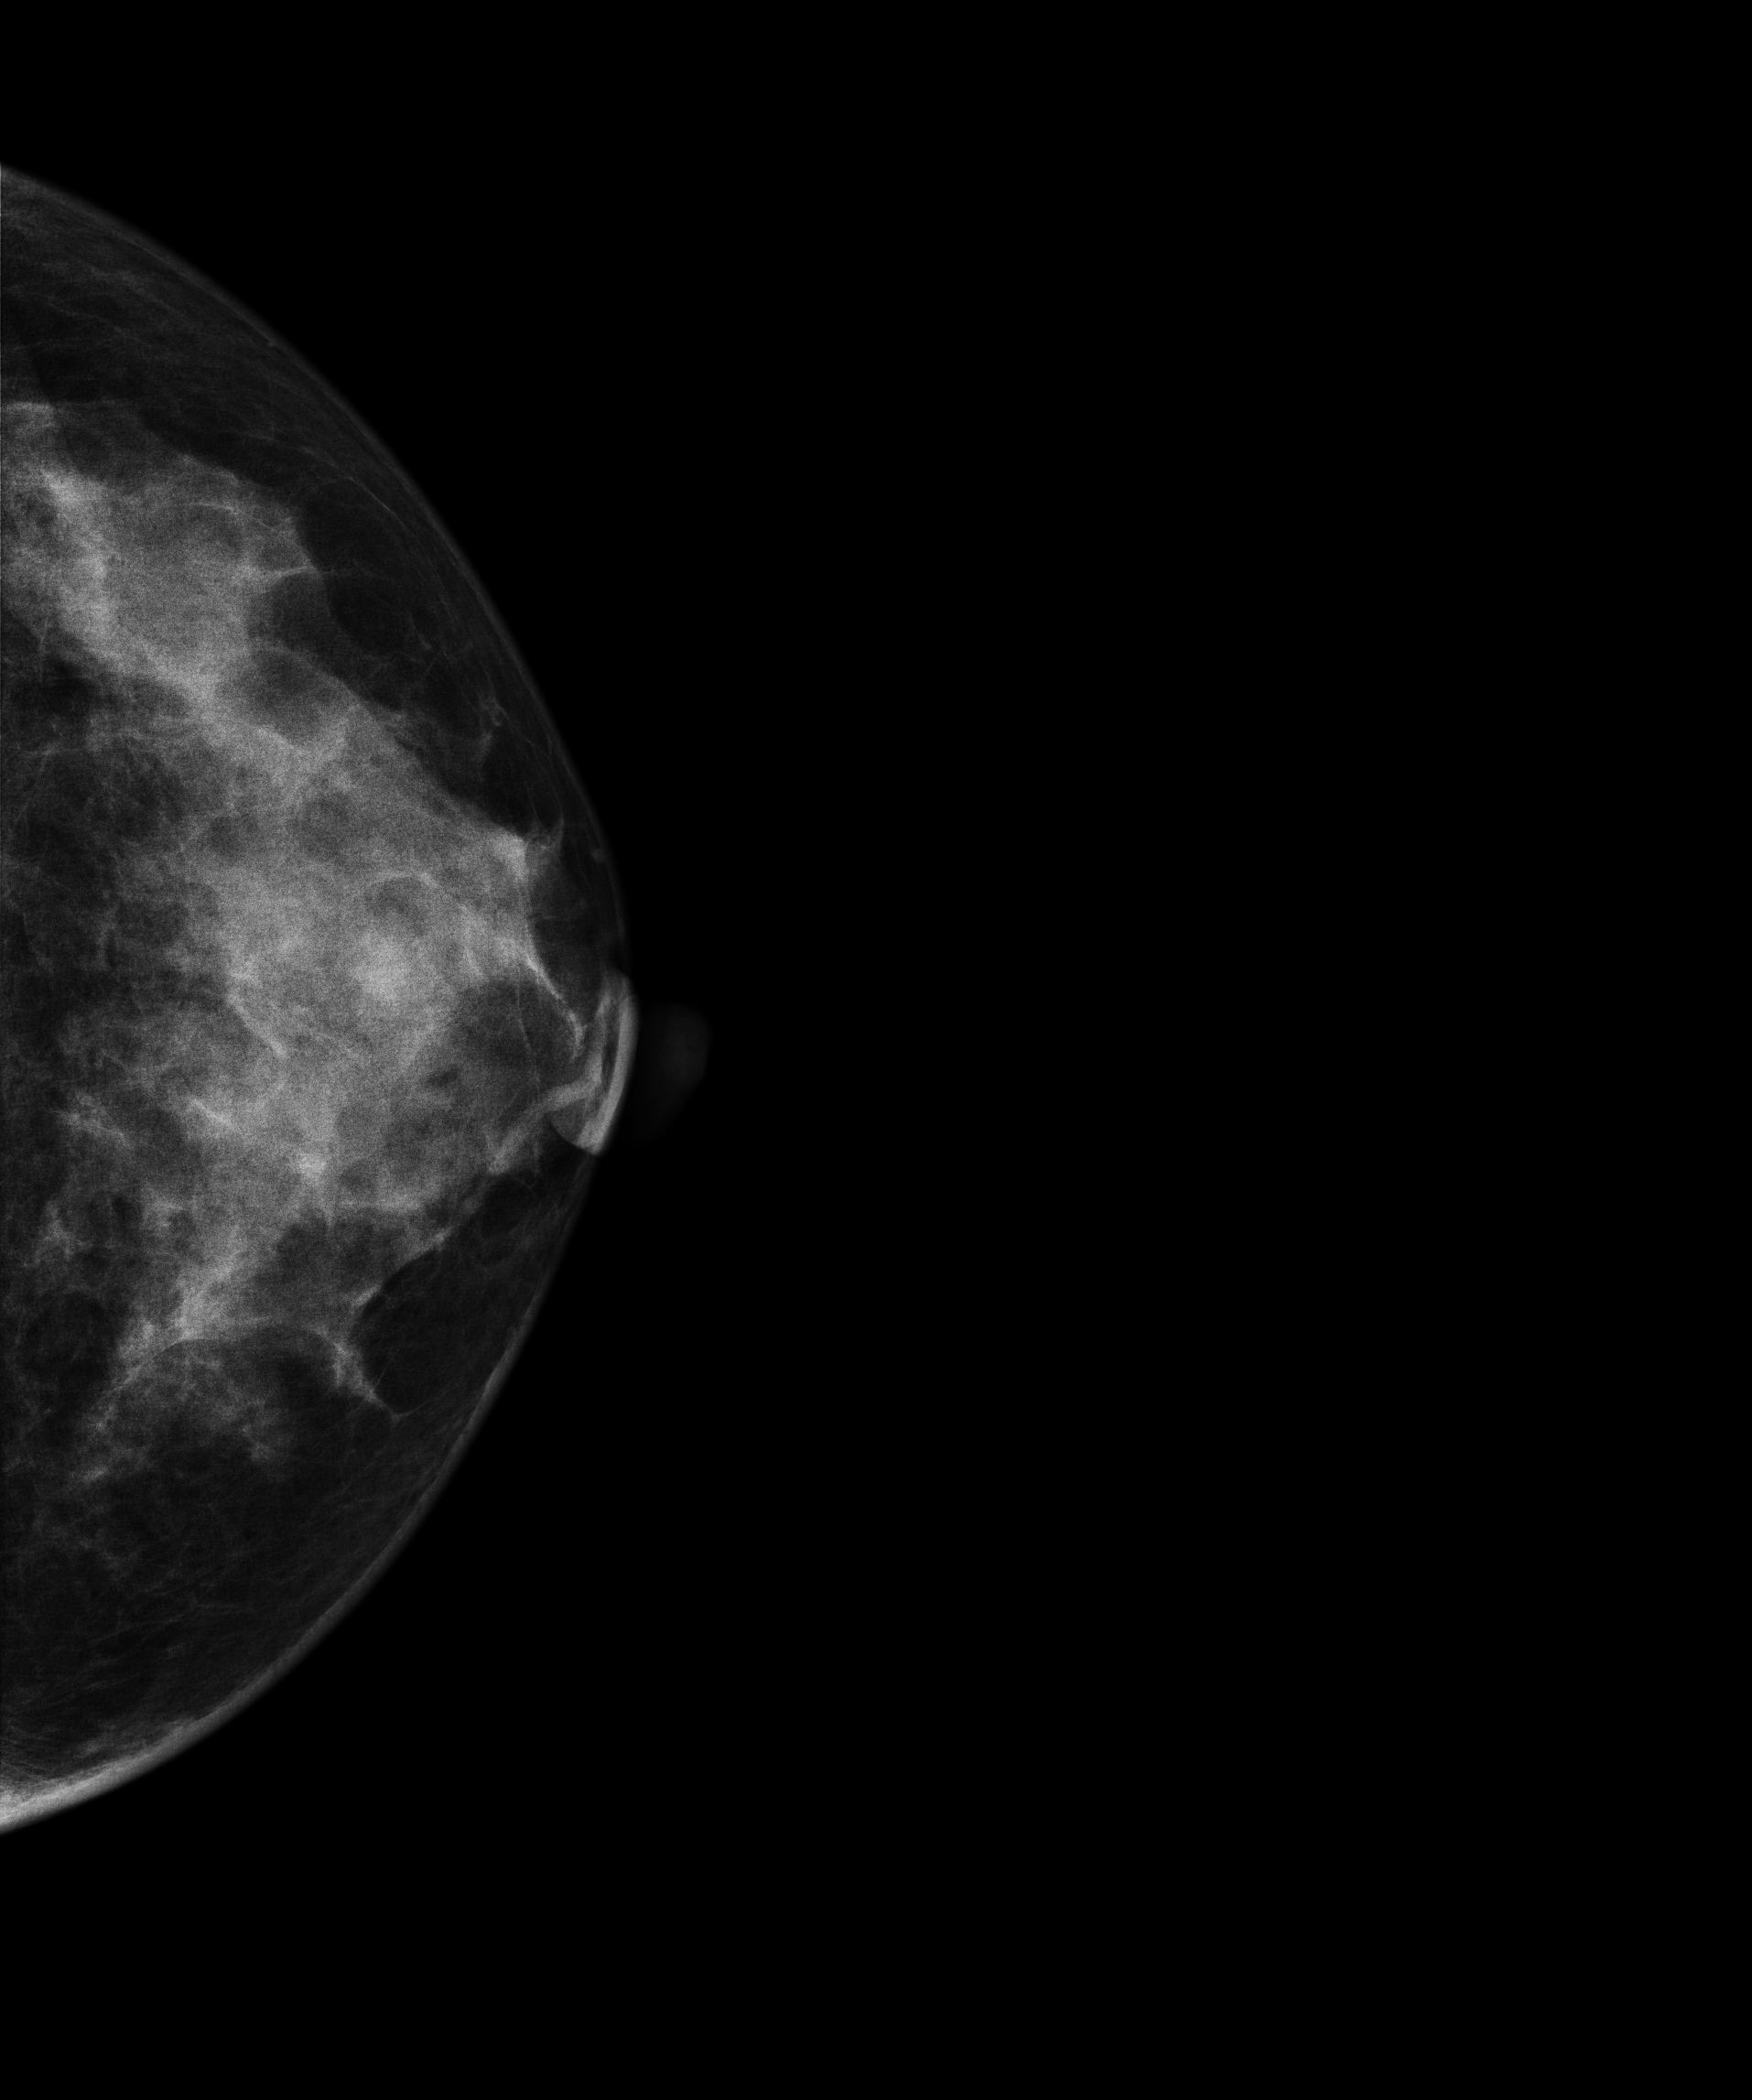
Cranio-caudal mammogram of the left breast. 39 y/o patient.
Contralateral breast — no documented abnormality on this side.